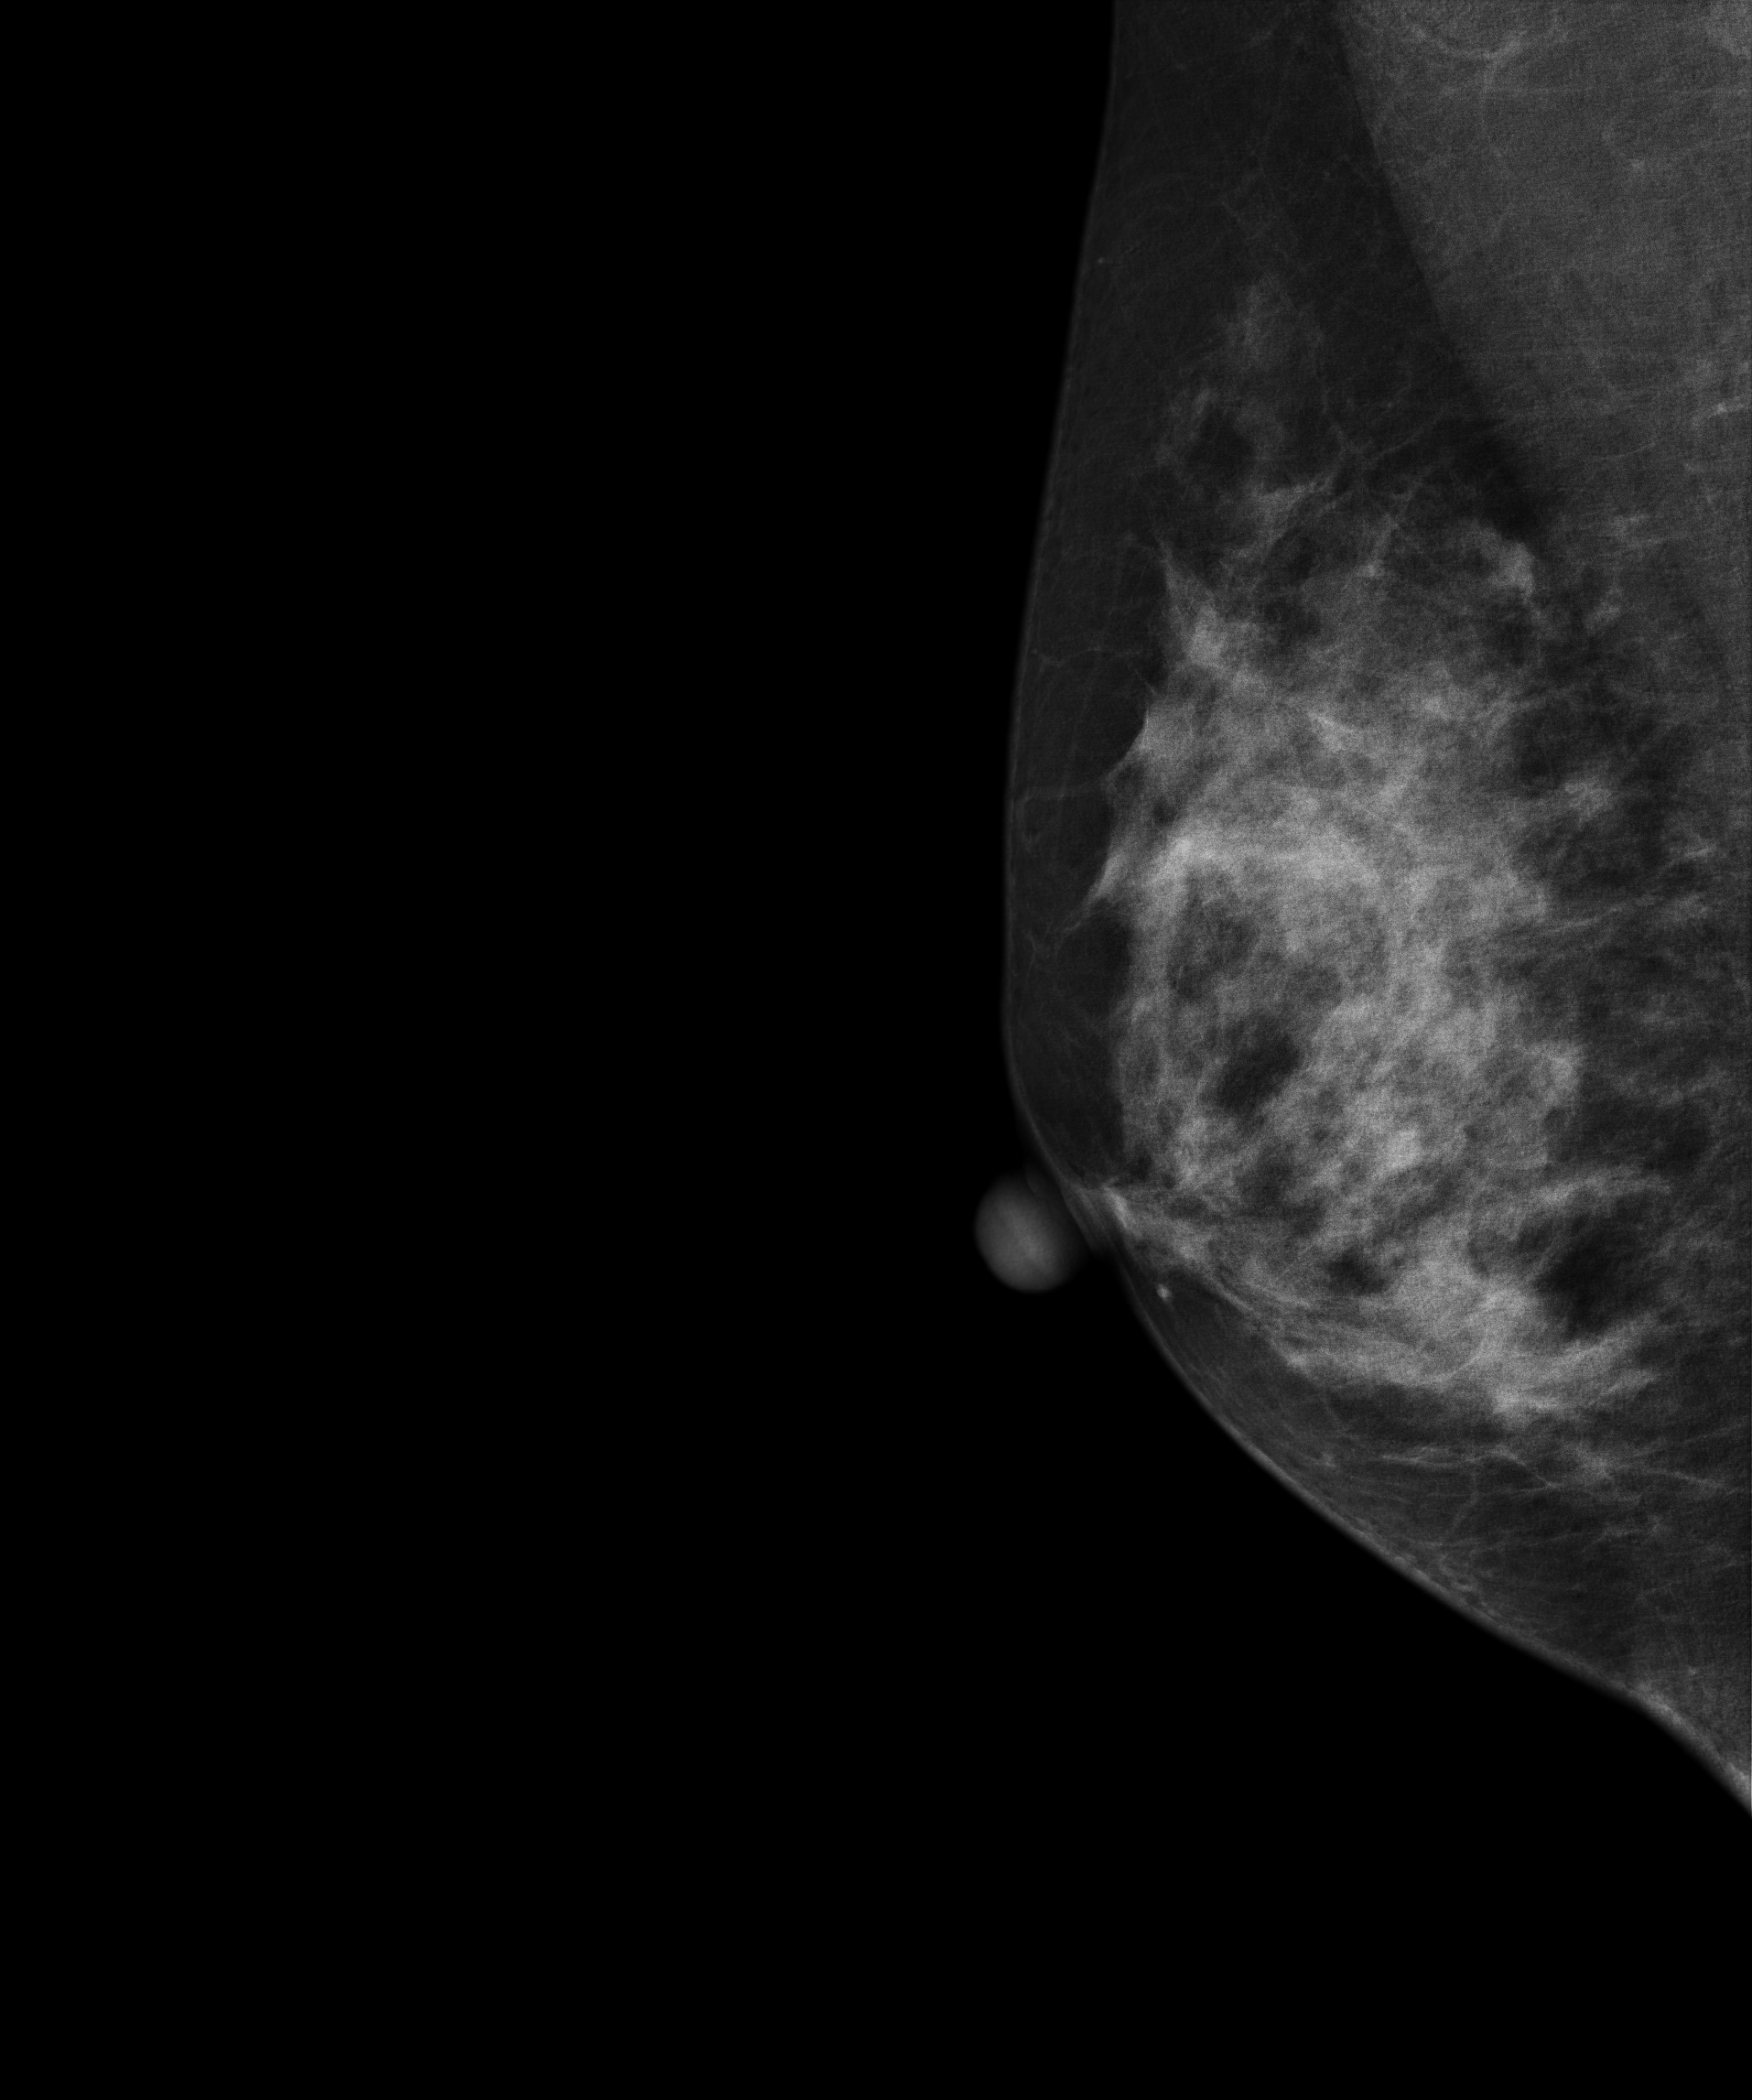
Mammogram — right medio-lateral oblique. 40 y/o patient.
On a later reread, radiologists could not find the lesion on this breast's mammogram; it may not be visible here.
This breast has calcifications, histologically confirmed benign.